Left-breast mammogram, CC. 53 y/o patient.
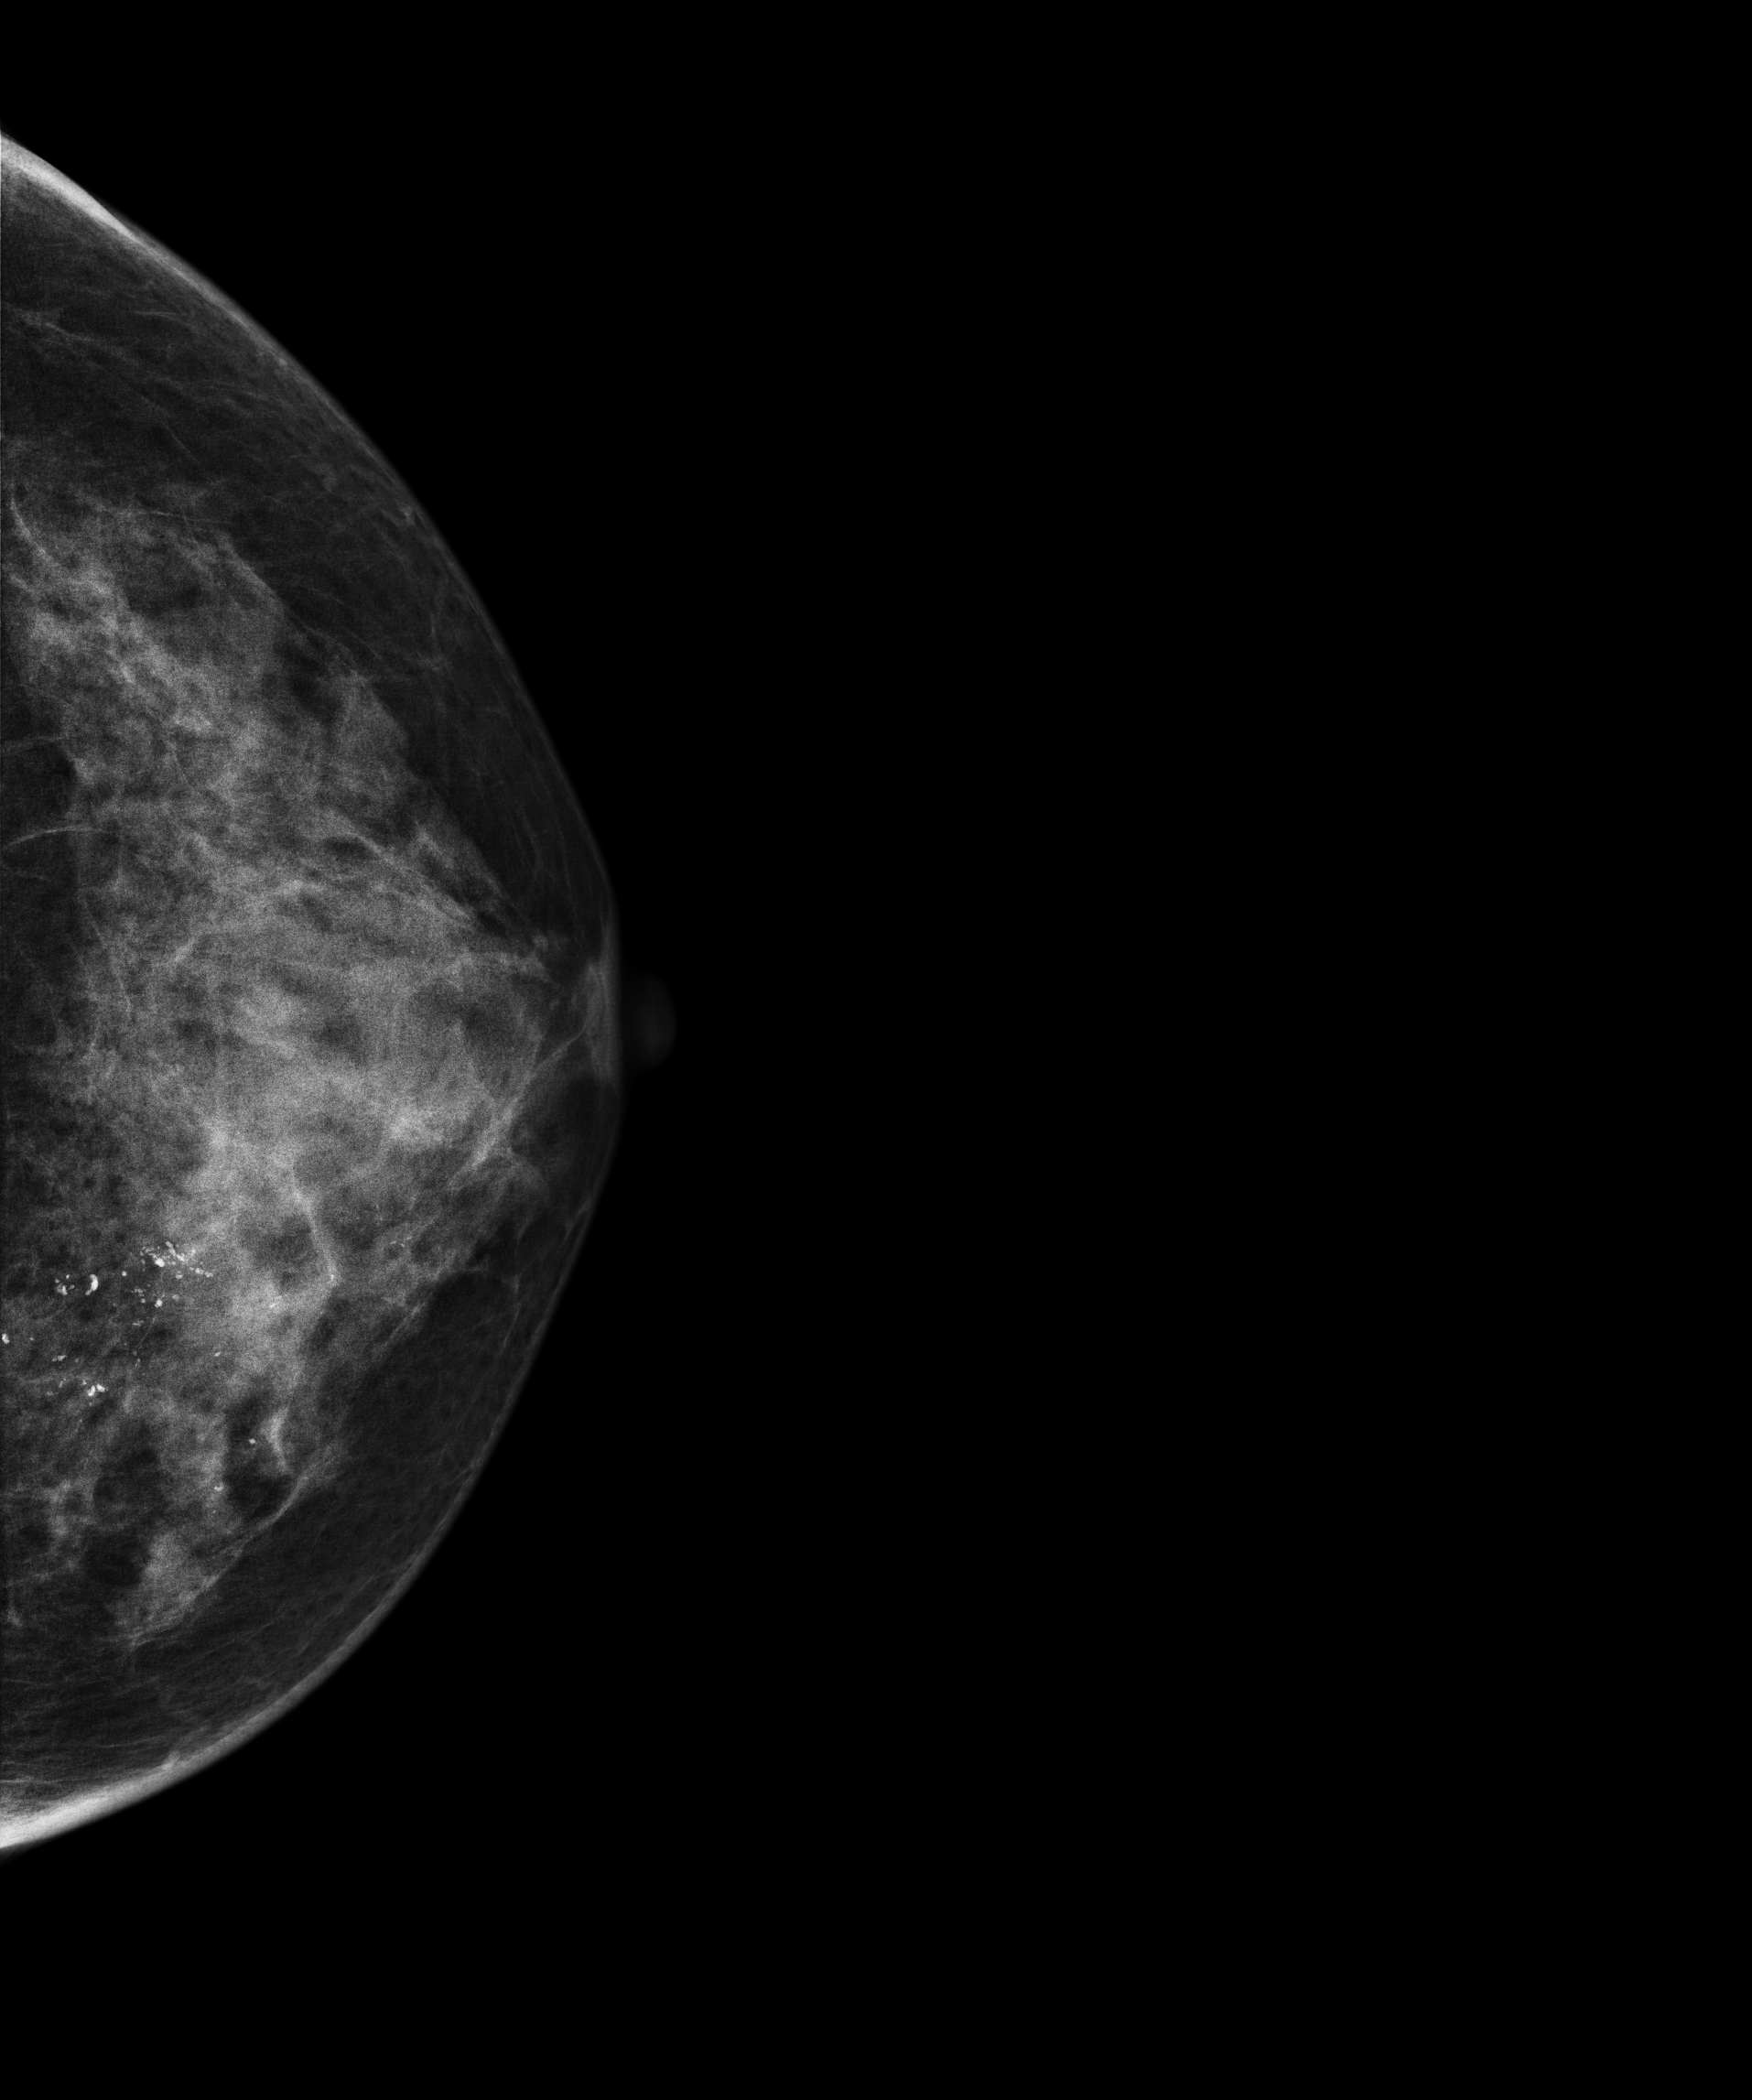
This breast has calcifications, histologically confirmed malignant.